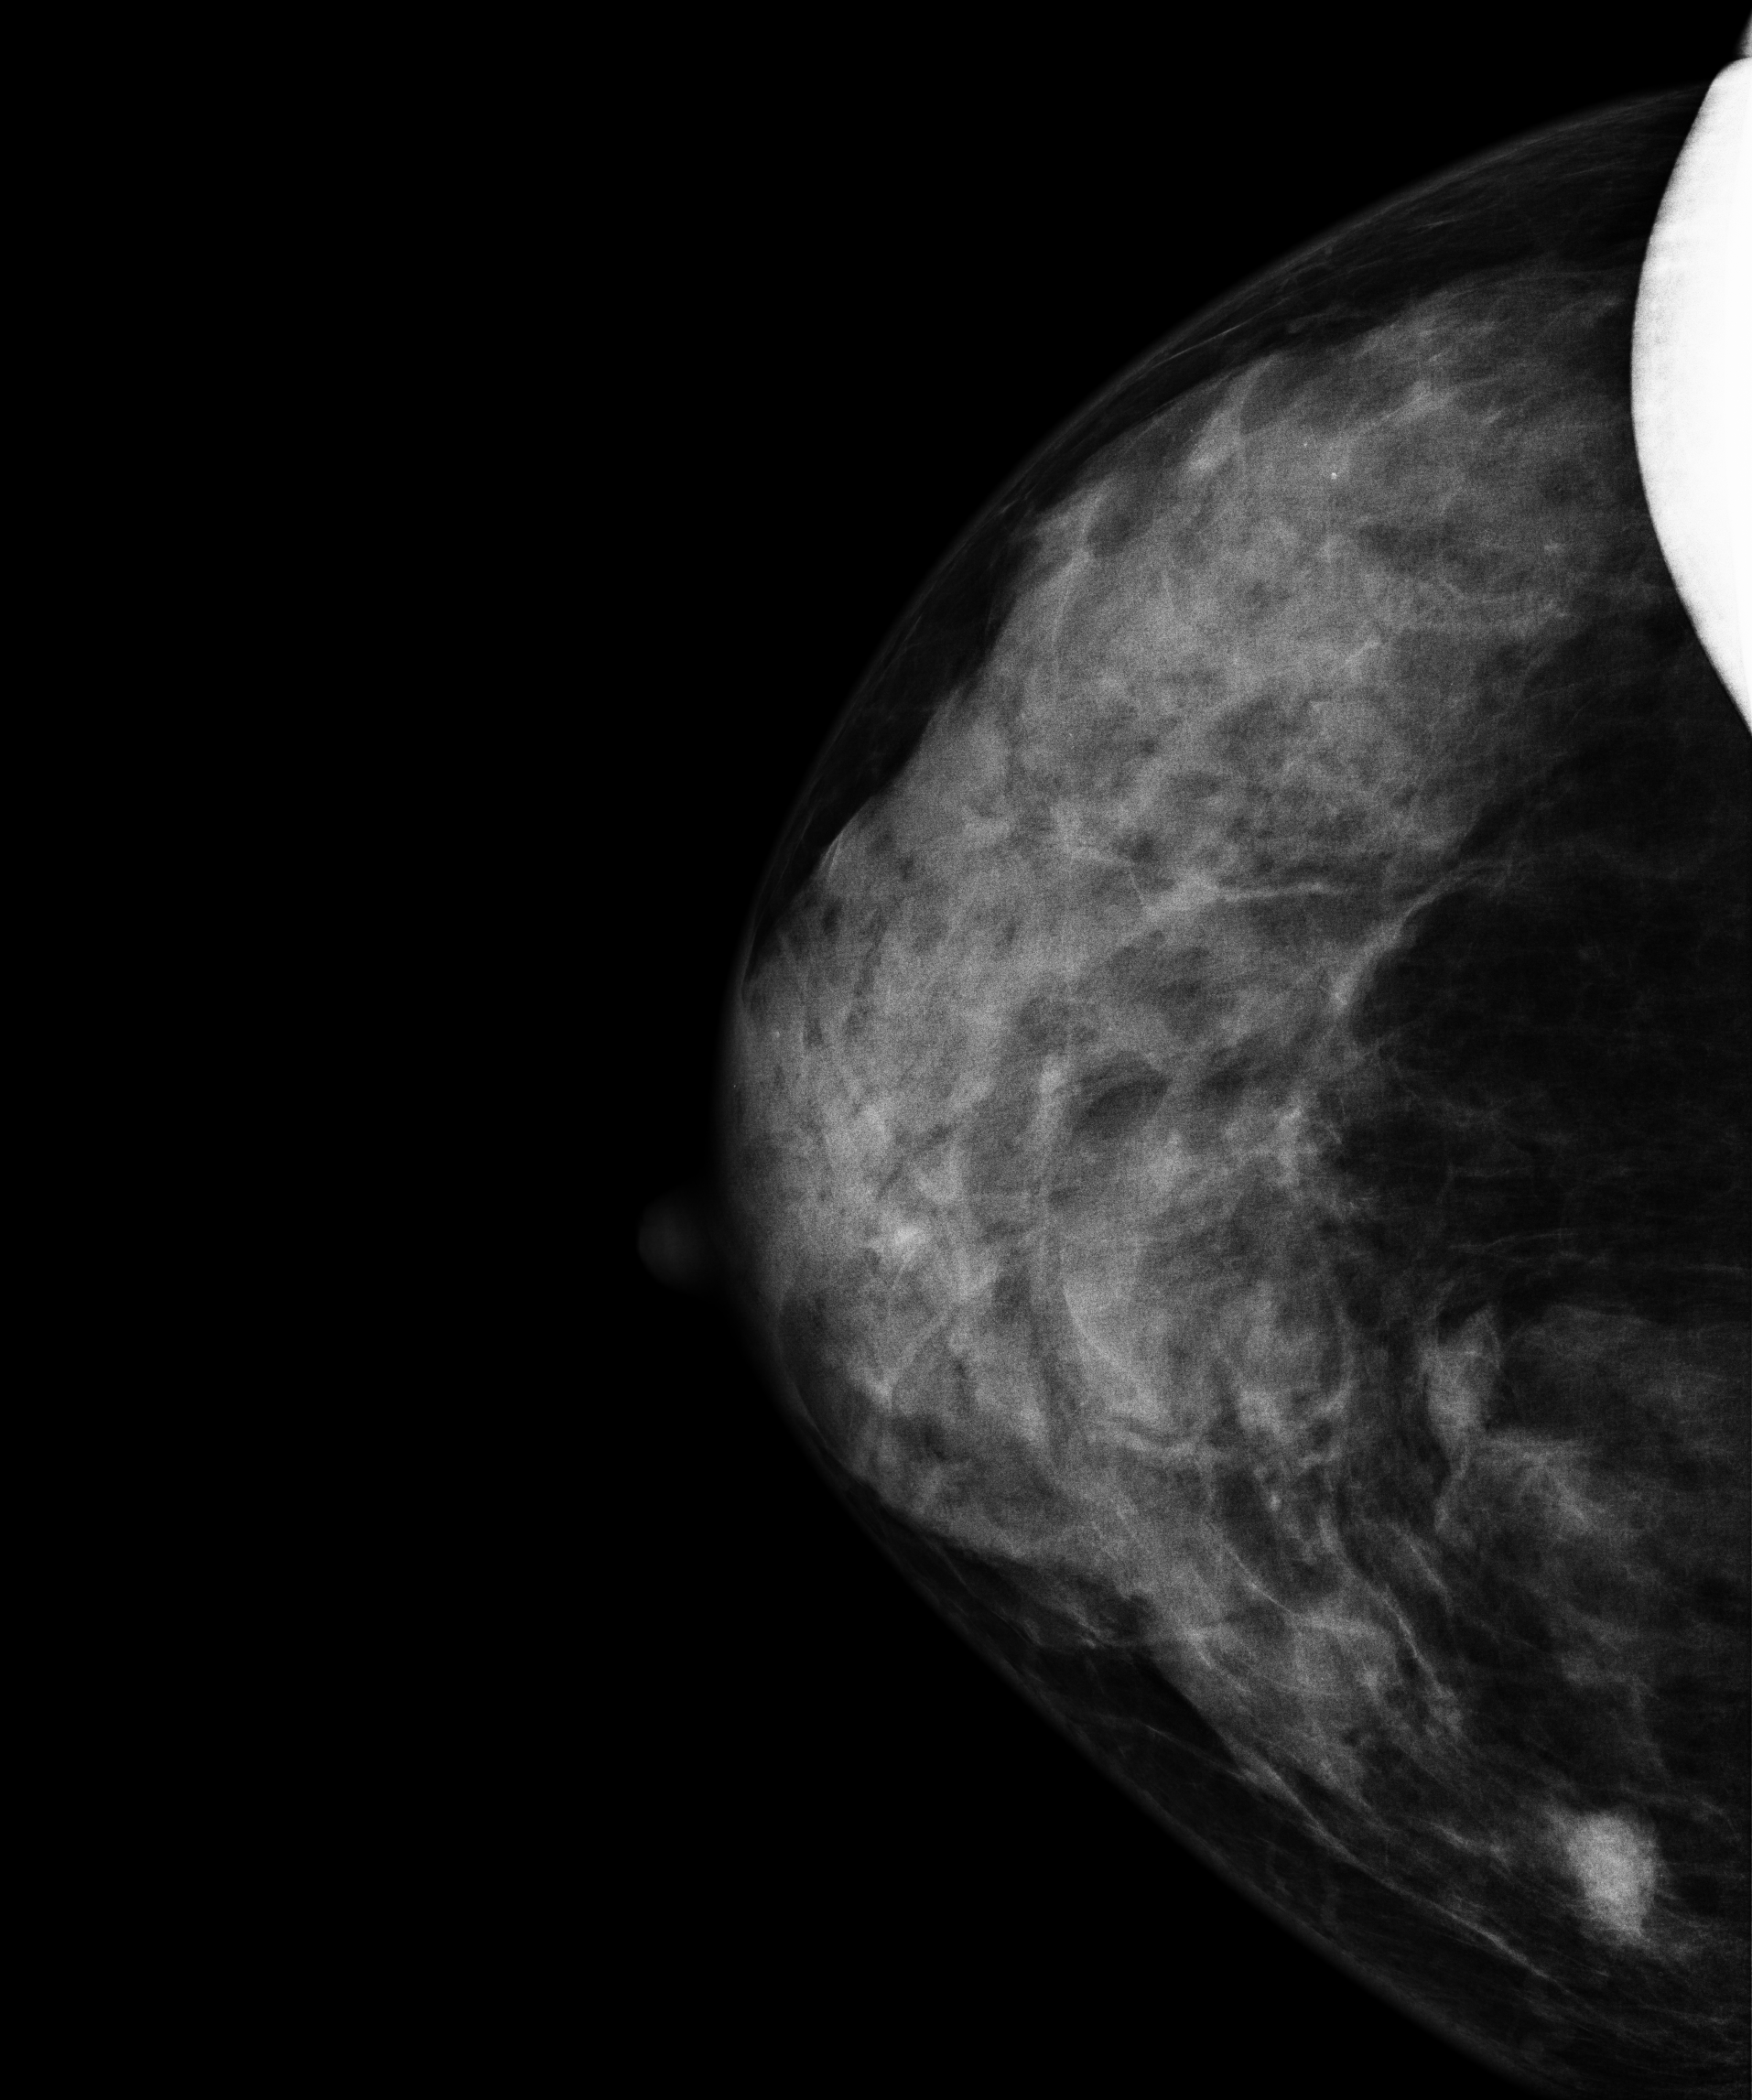
Mammogram, right breast, cranio-caudal view. 52-year-old patient.
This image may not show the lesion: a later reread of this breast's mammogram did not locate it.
This breast has a mass, biopsy-confirmed malignant. Molecular subtype: luminal B.